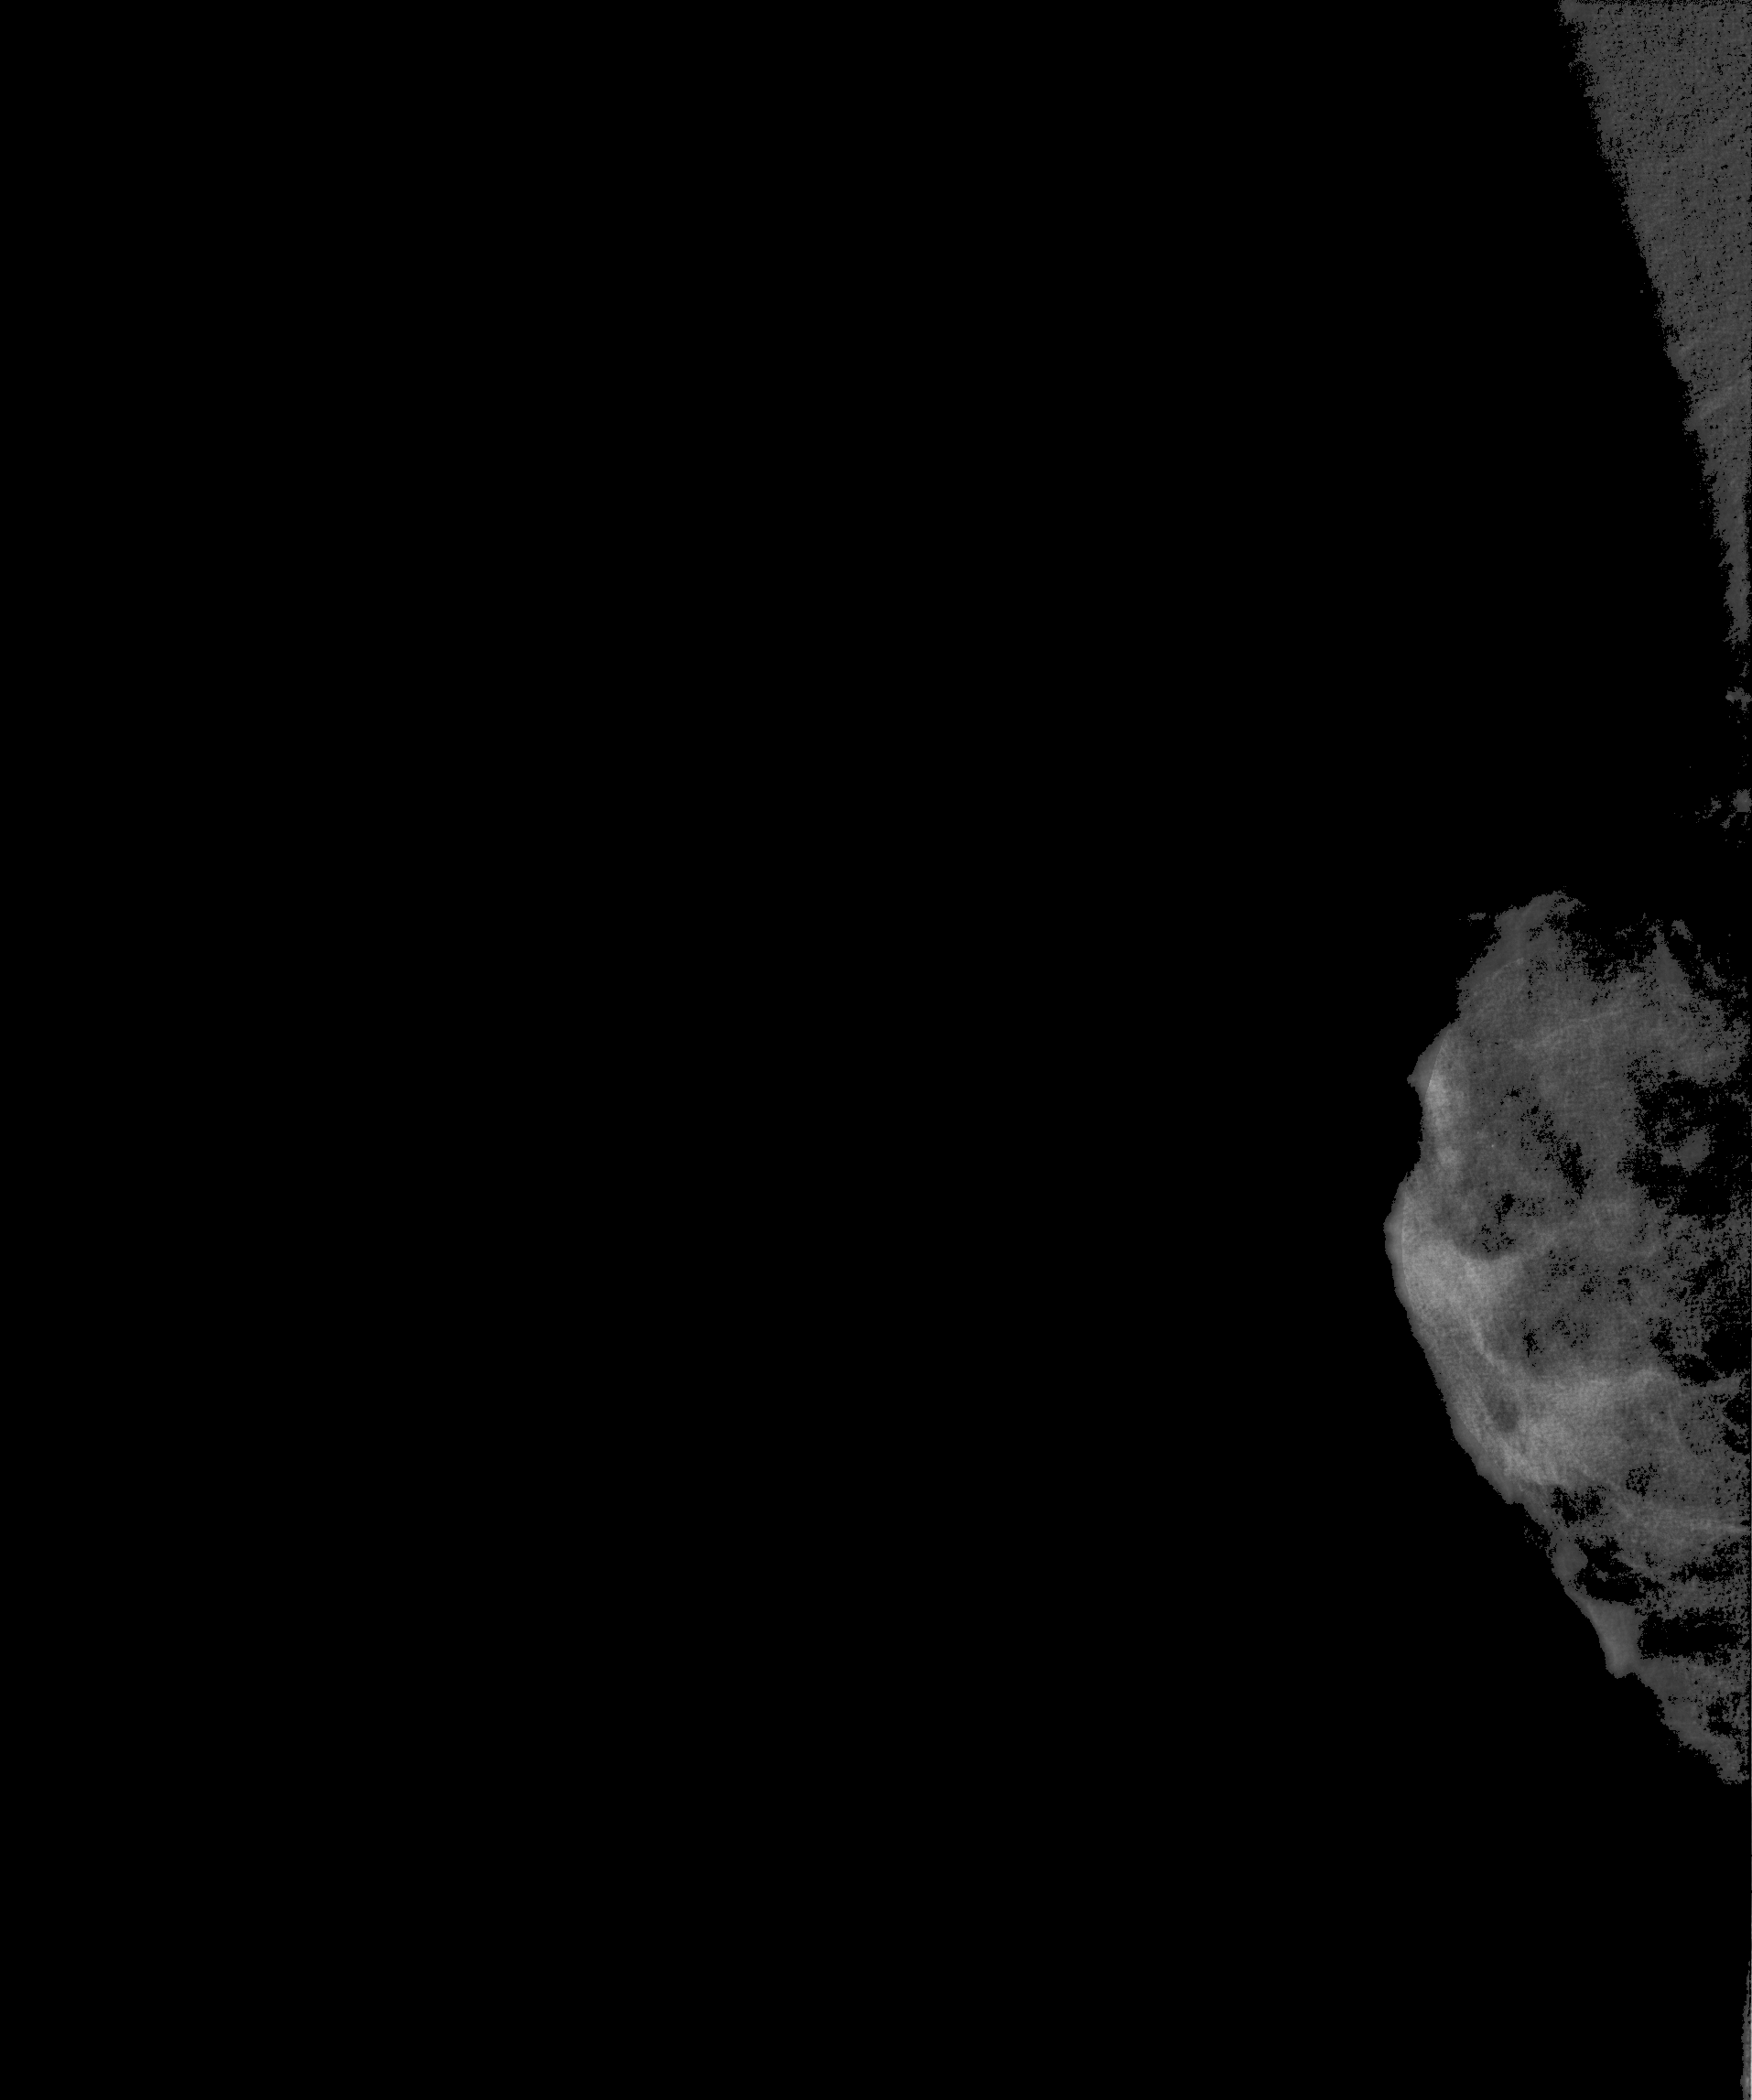
MLO mammogram of the right breast. 58 y/o patient.
This breast has a mass, histologically confirmed benign.